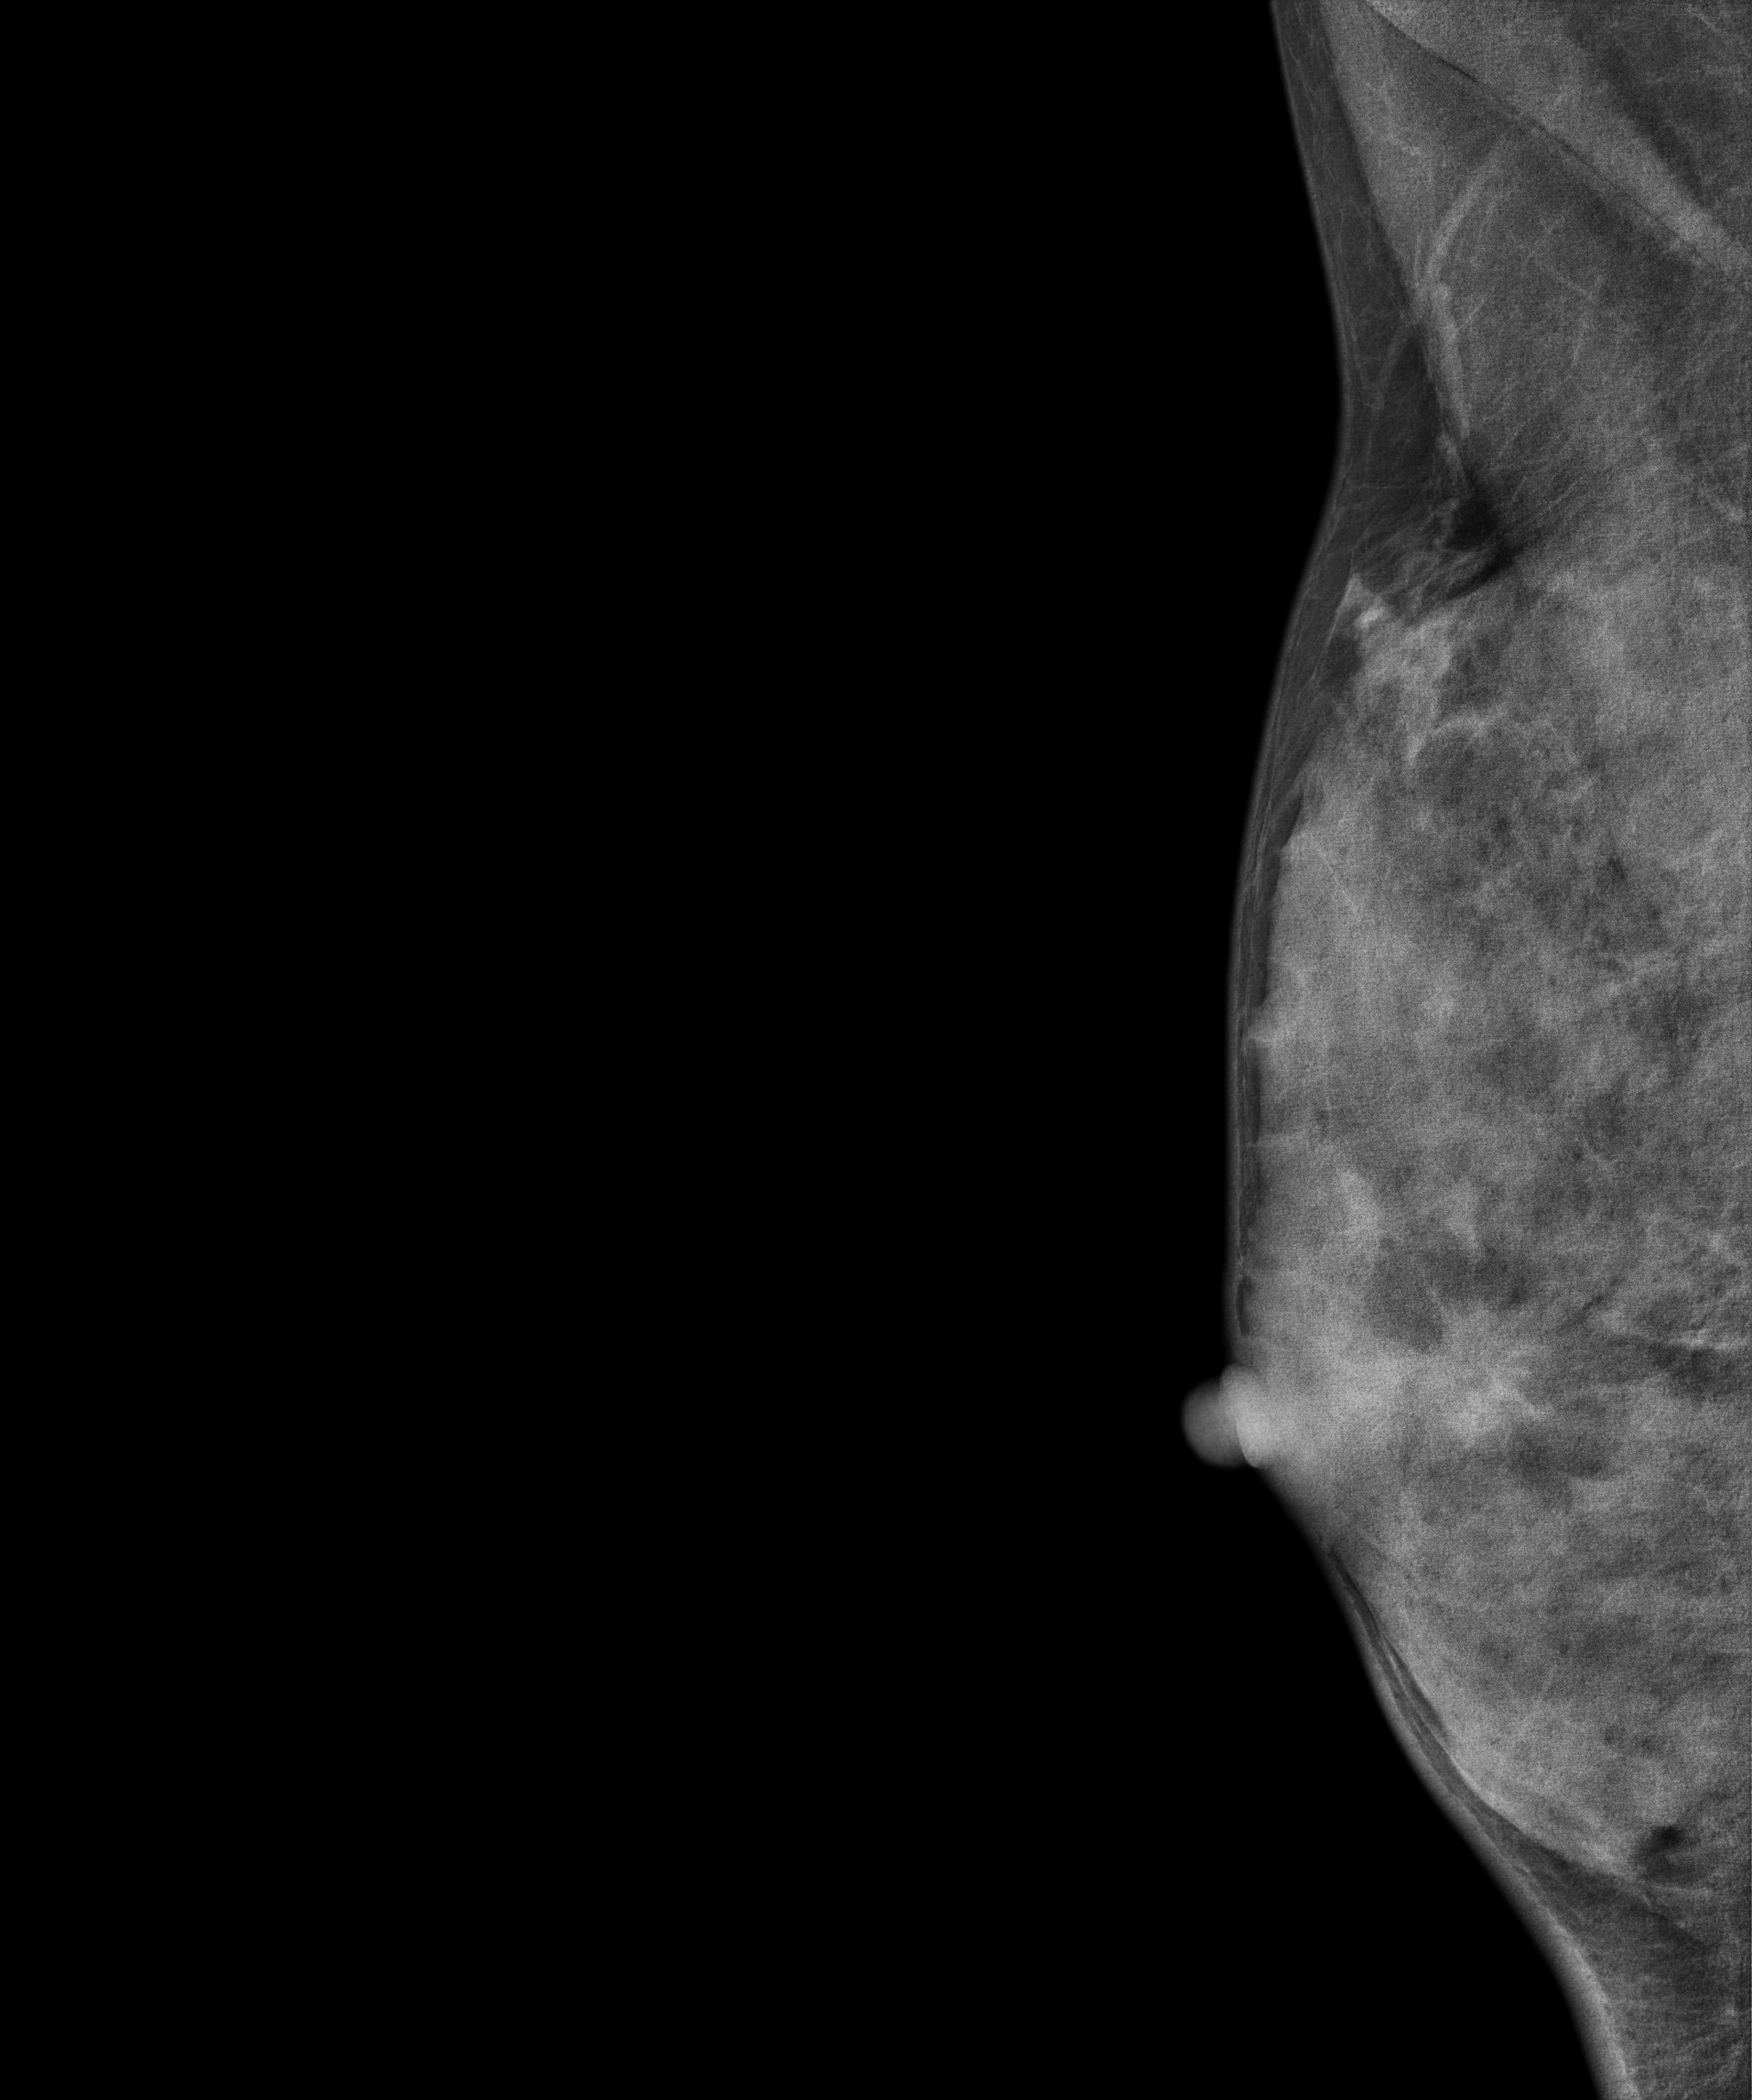
Mammogram — right MLO. 34-year-old patient.
This breast has a mass, biopsy-proven malignant.